Mammogram — right cranio-caudal. Patient age 64.
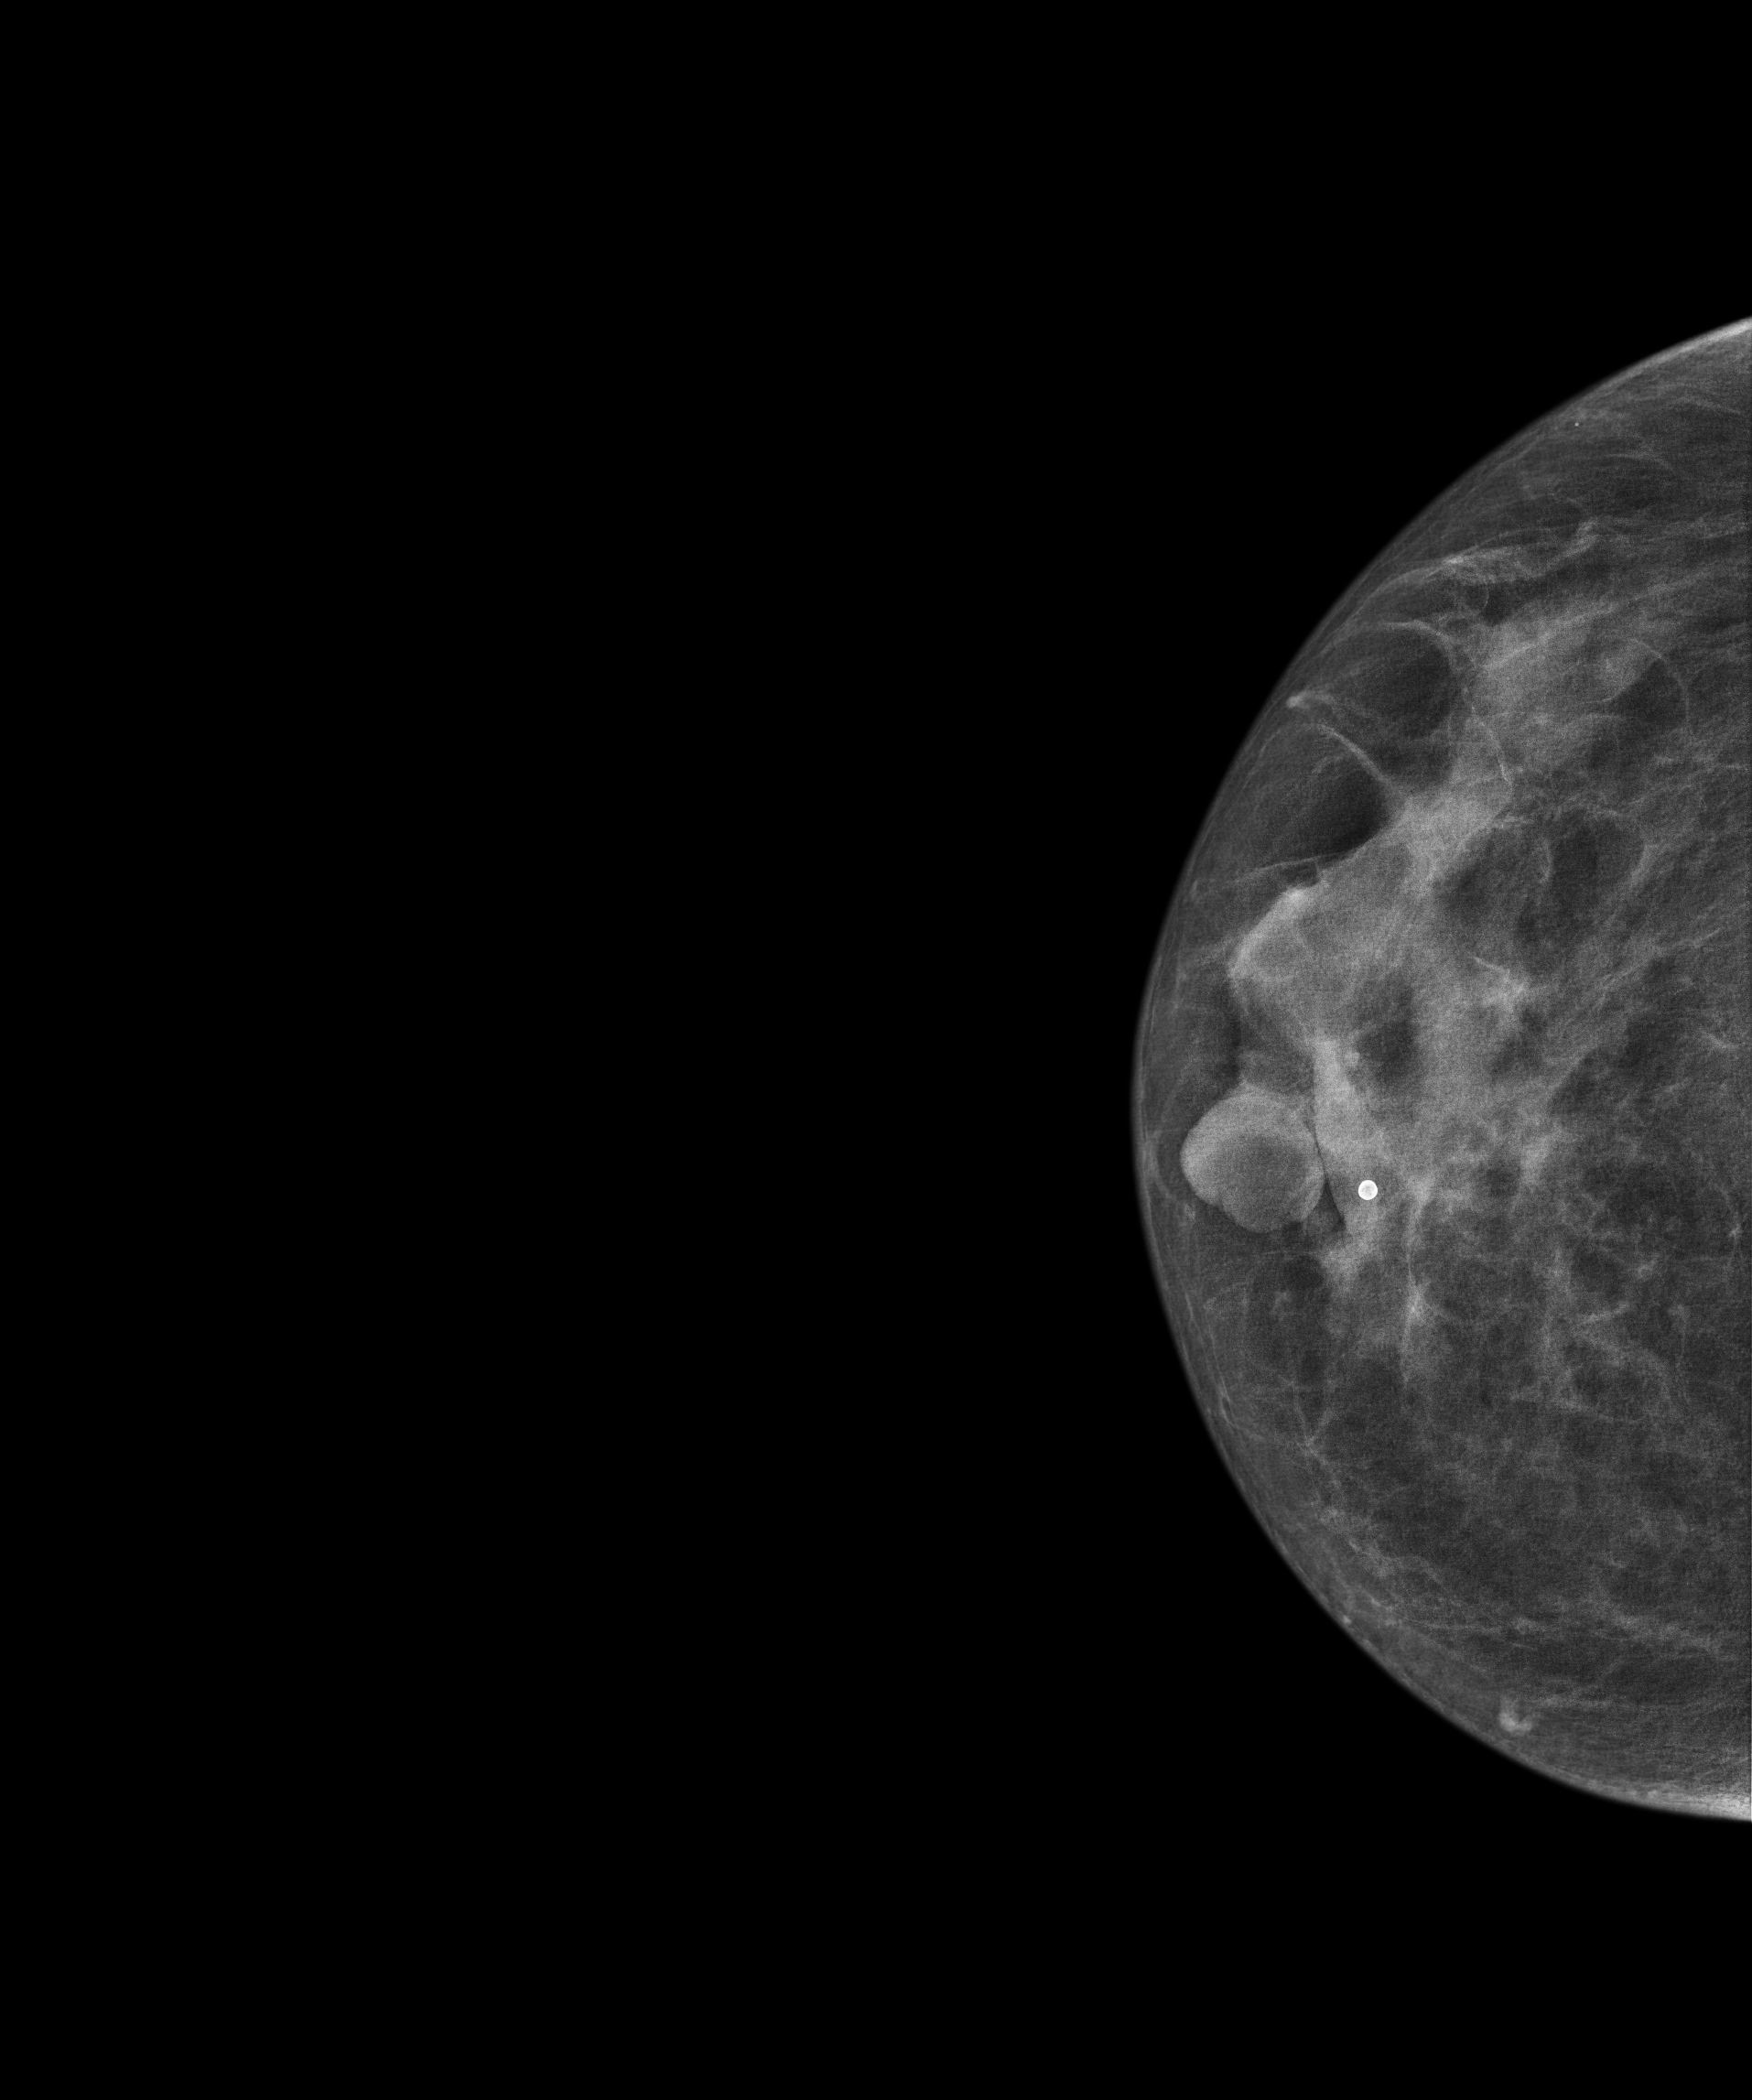
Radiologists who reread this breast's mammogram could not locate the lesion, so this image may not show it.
This breast has a mass and calcifications, histologically confirmed benign.